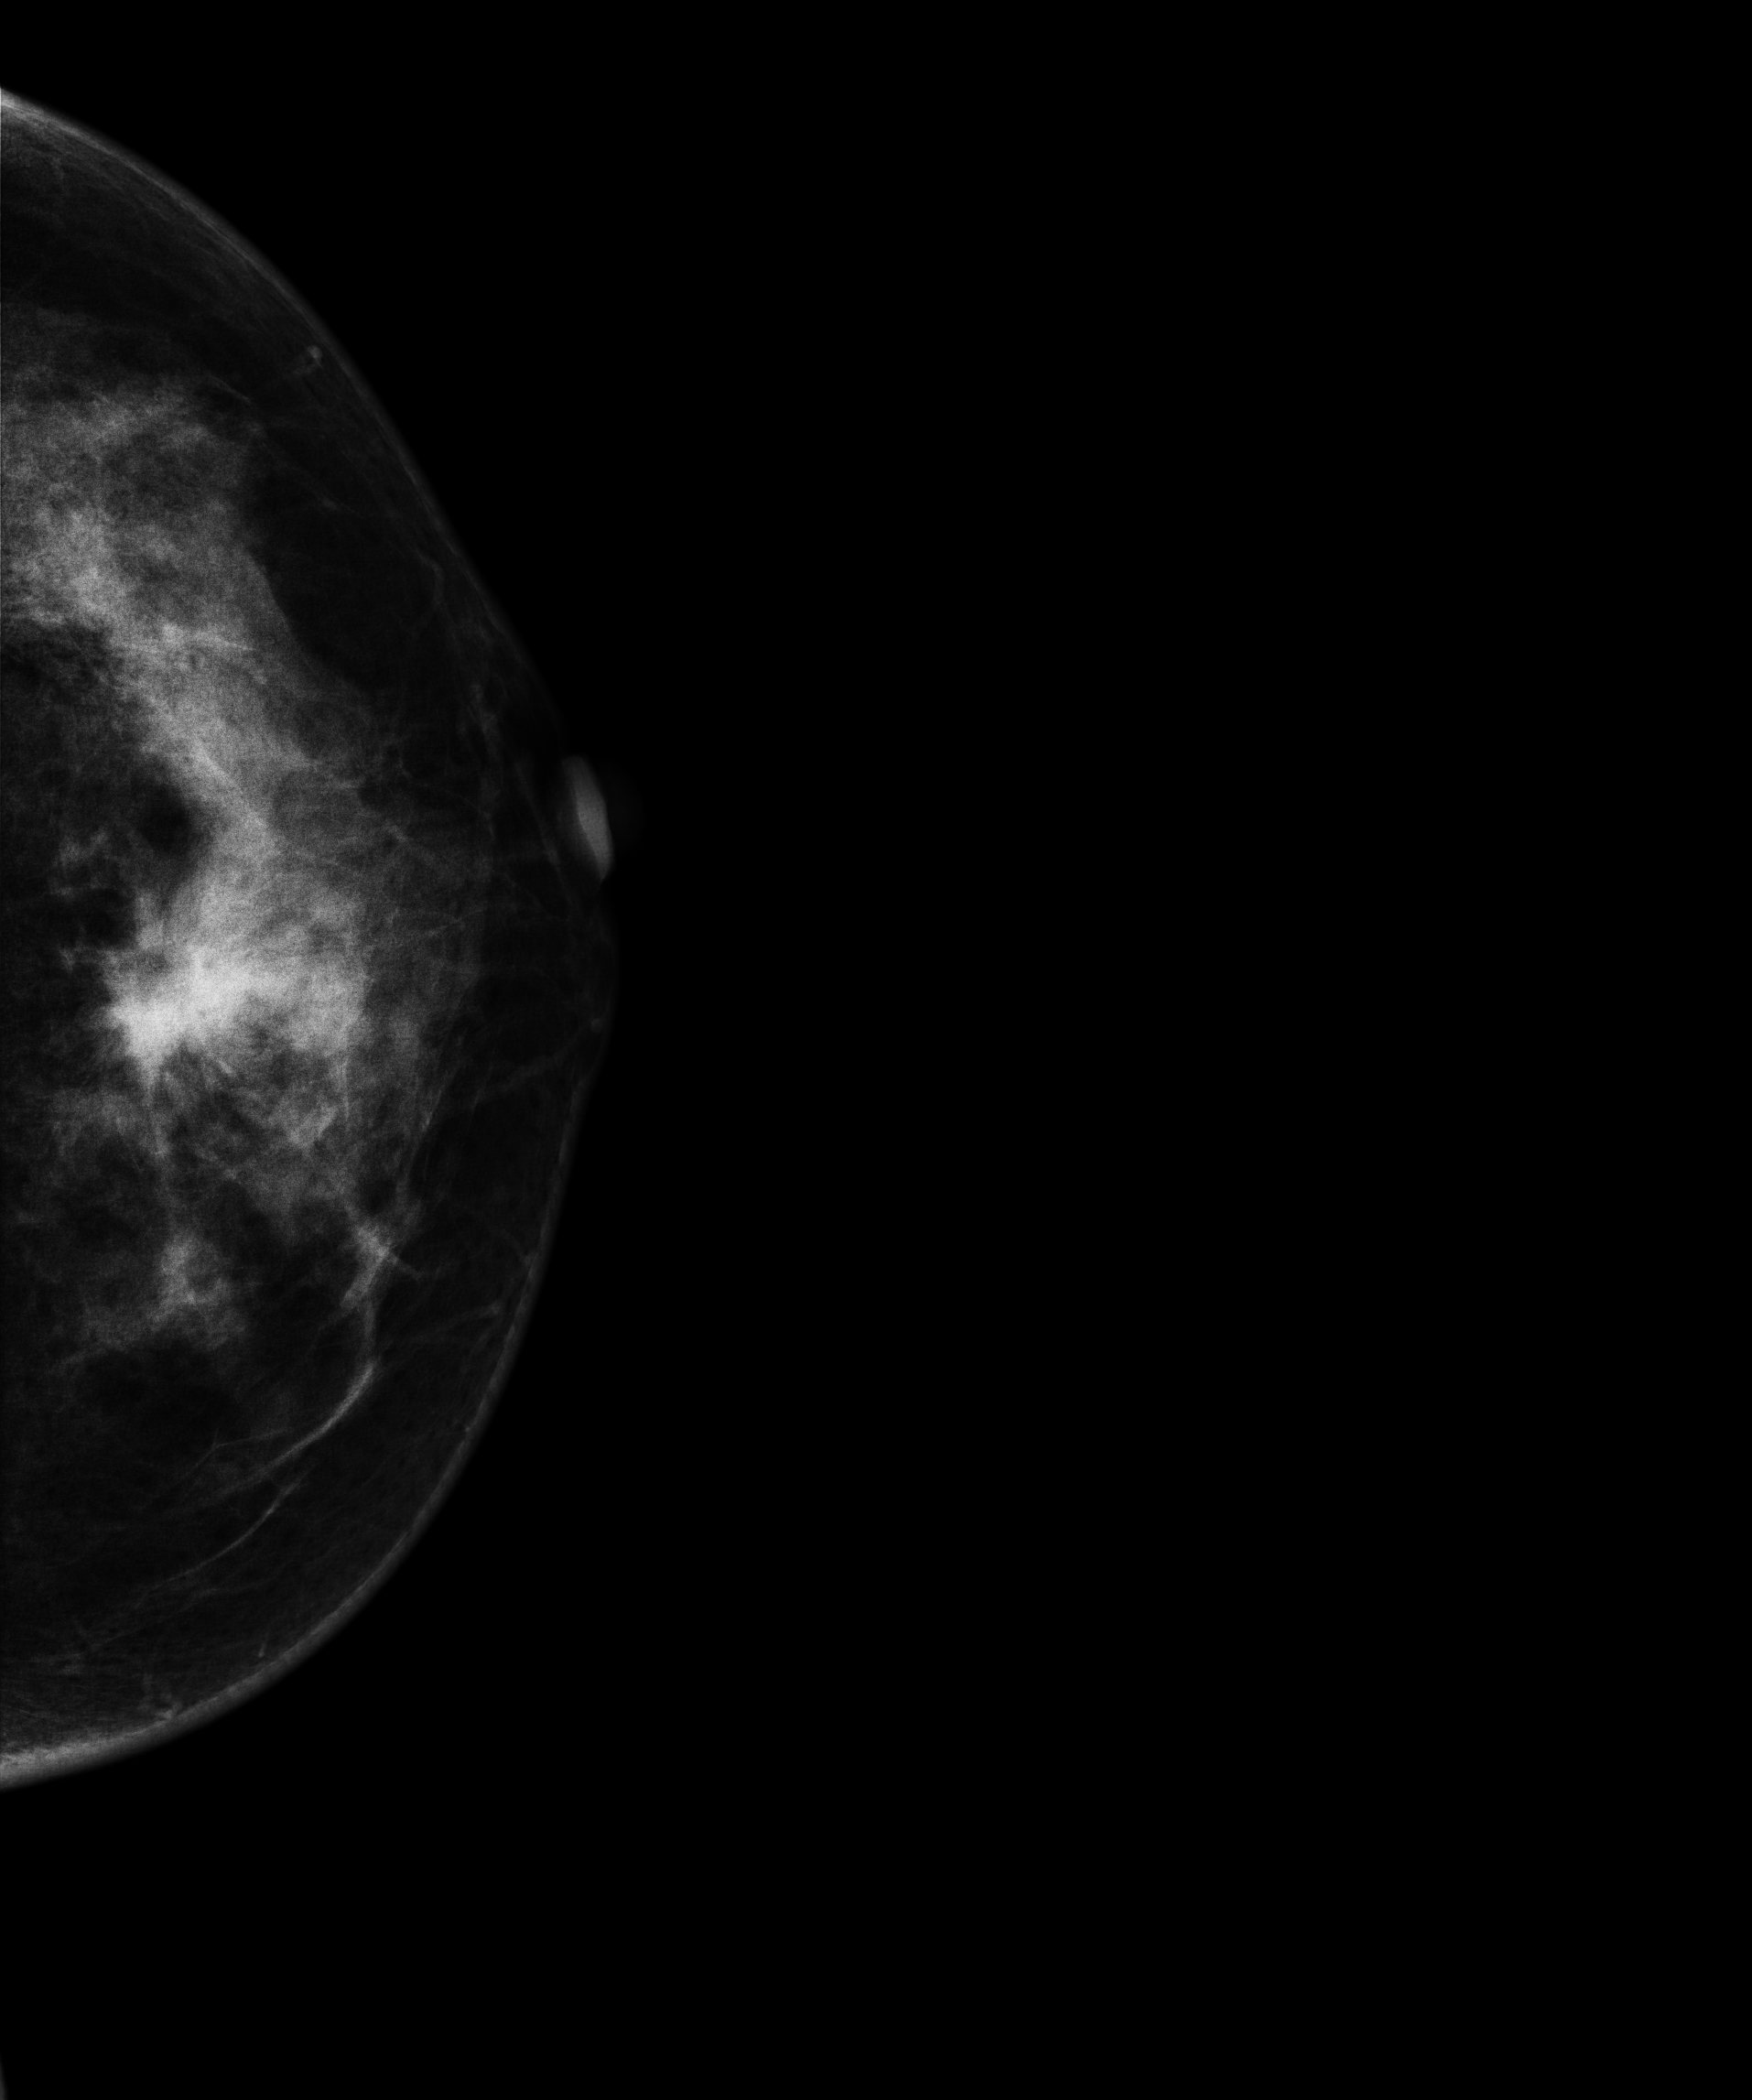
Cranio-caudal mammogram of the left breast. 39 y/o patient.
This breast has a mass, biopsy-confirmed malignant.